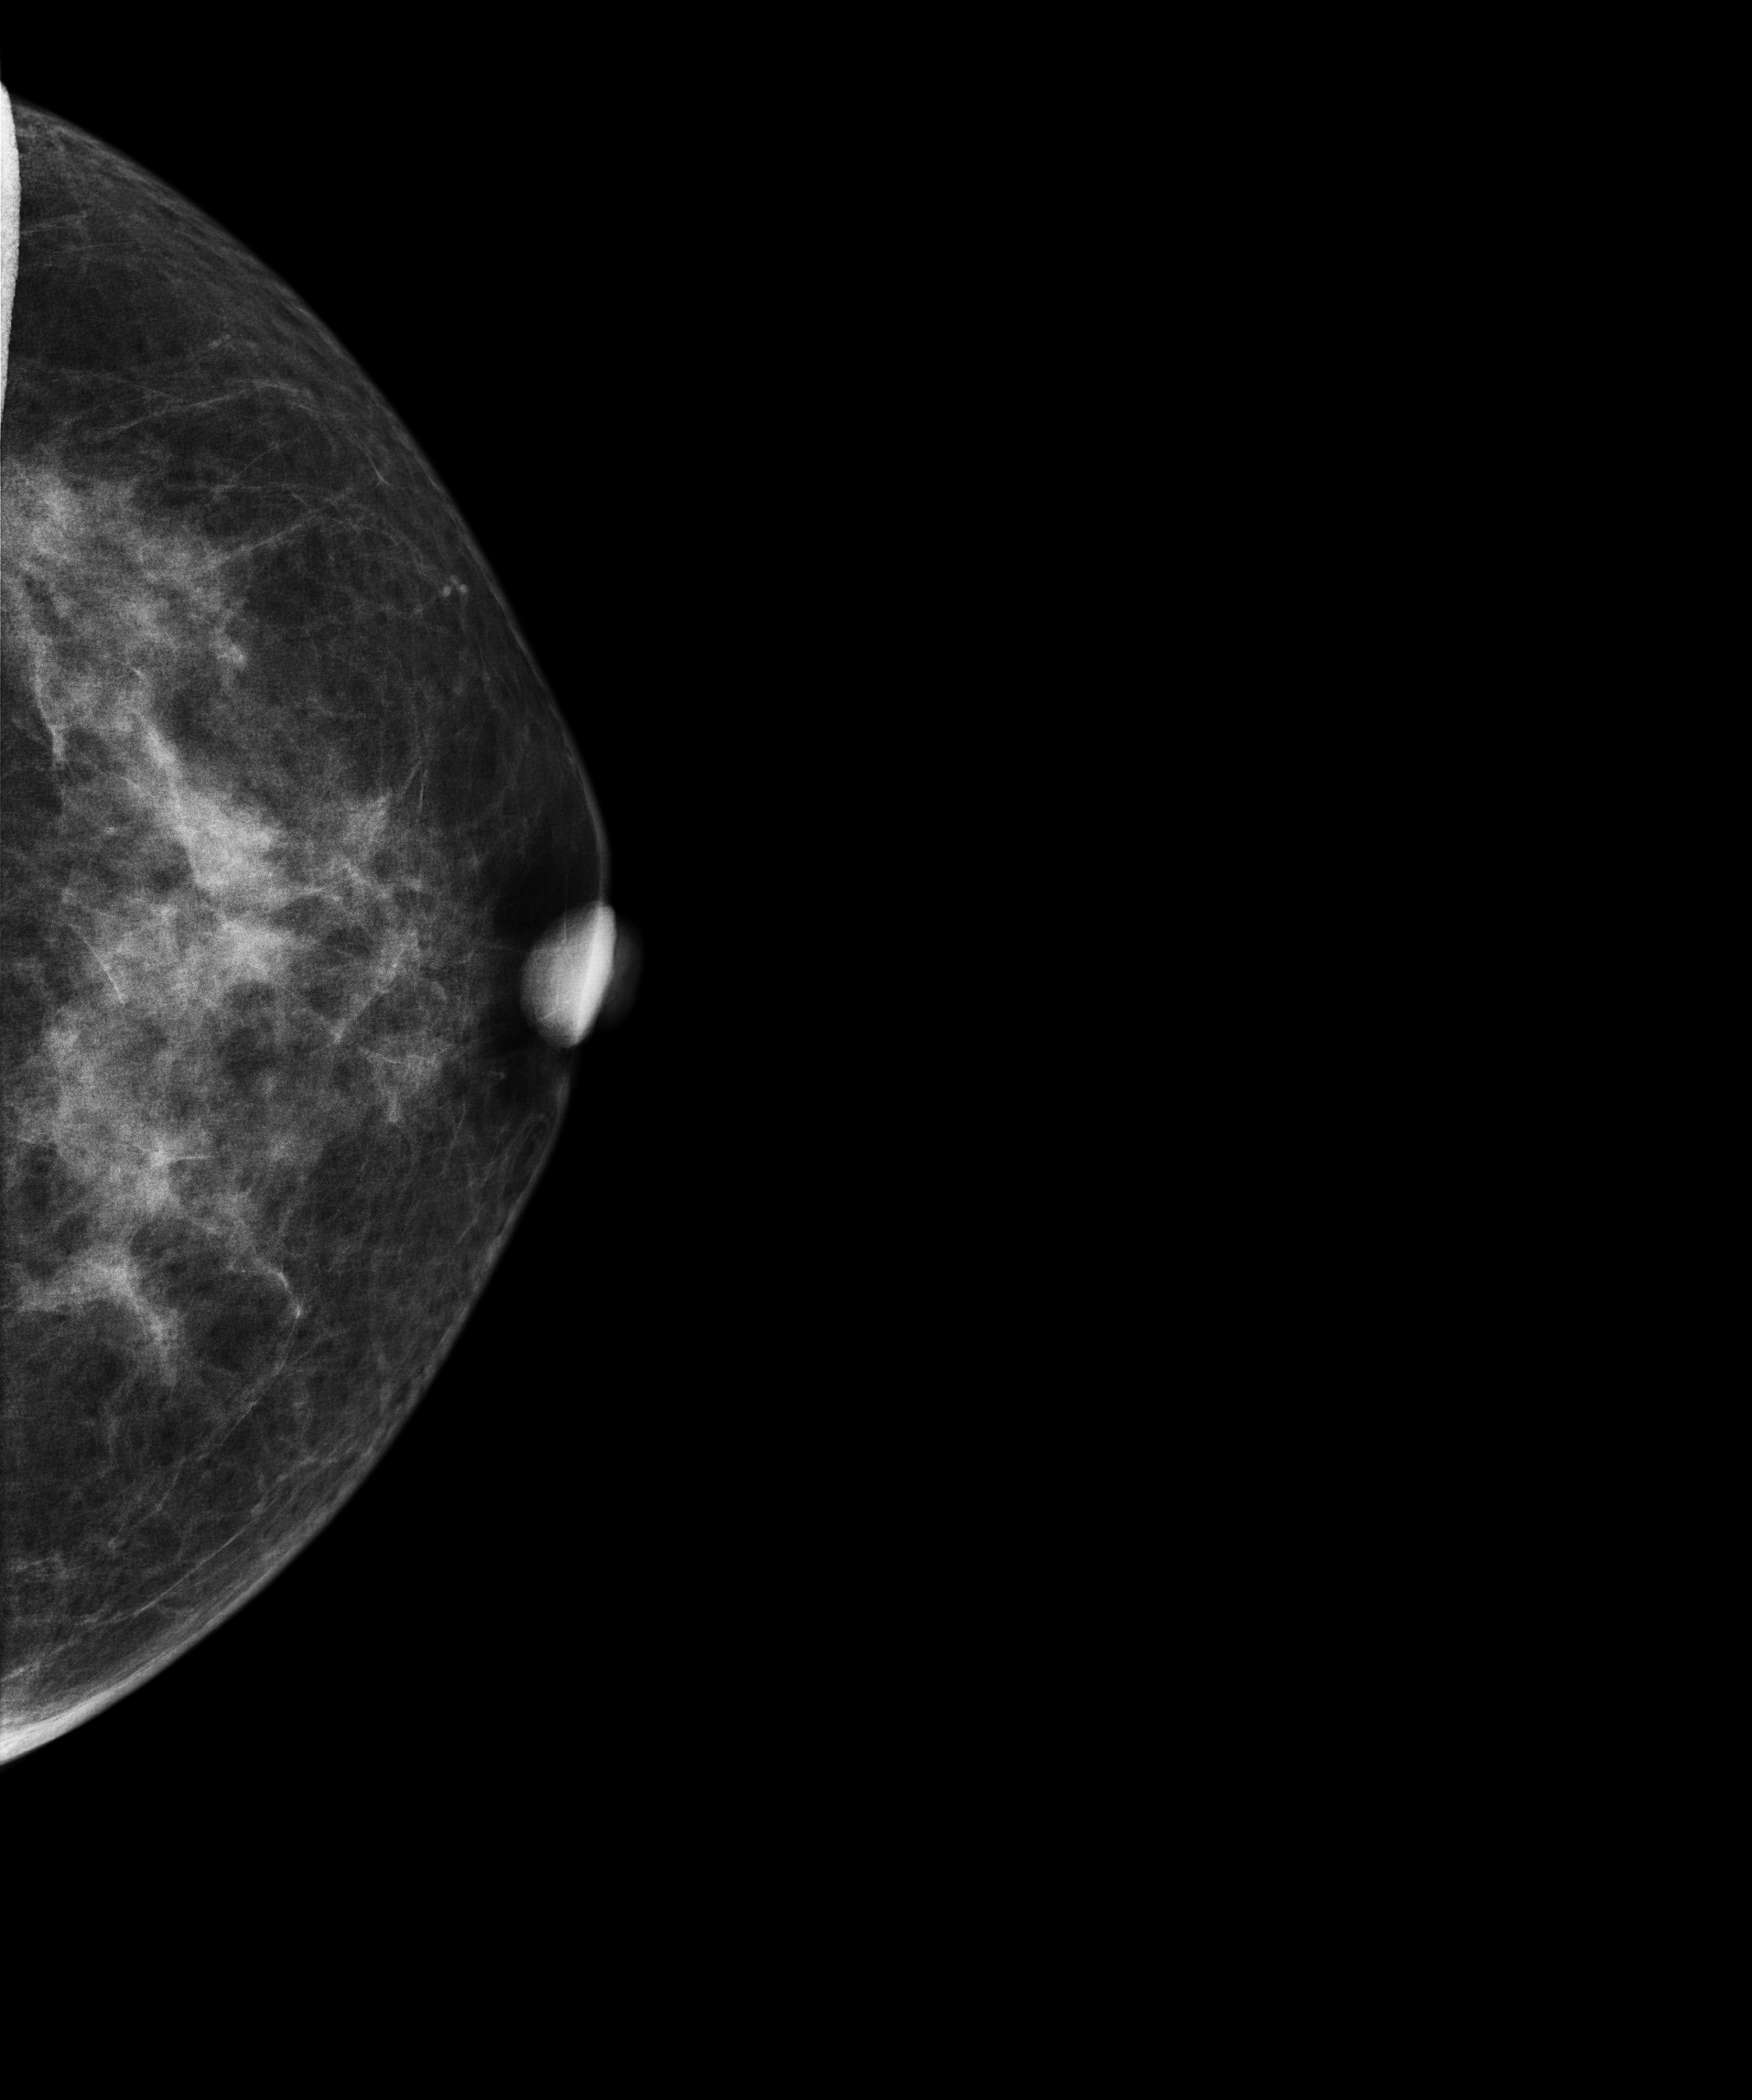
Cranio-caudal mammogram of the left breast. Patient age 57.
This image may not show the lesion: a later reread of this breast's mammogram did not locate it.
This breast has a mass, histologically confirmed malignant. Molecular subtype: luminal A.